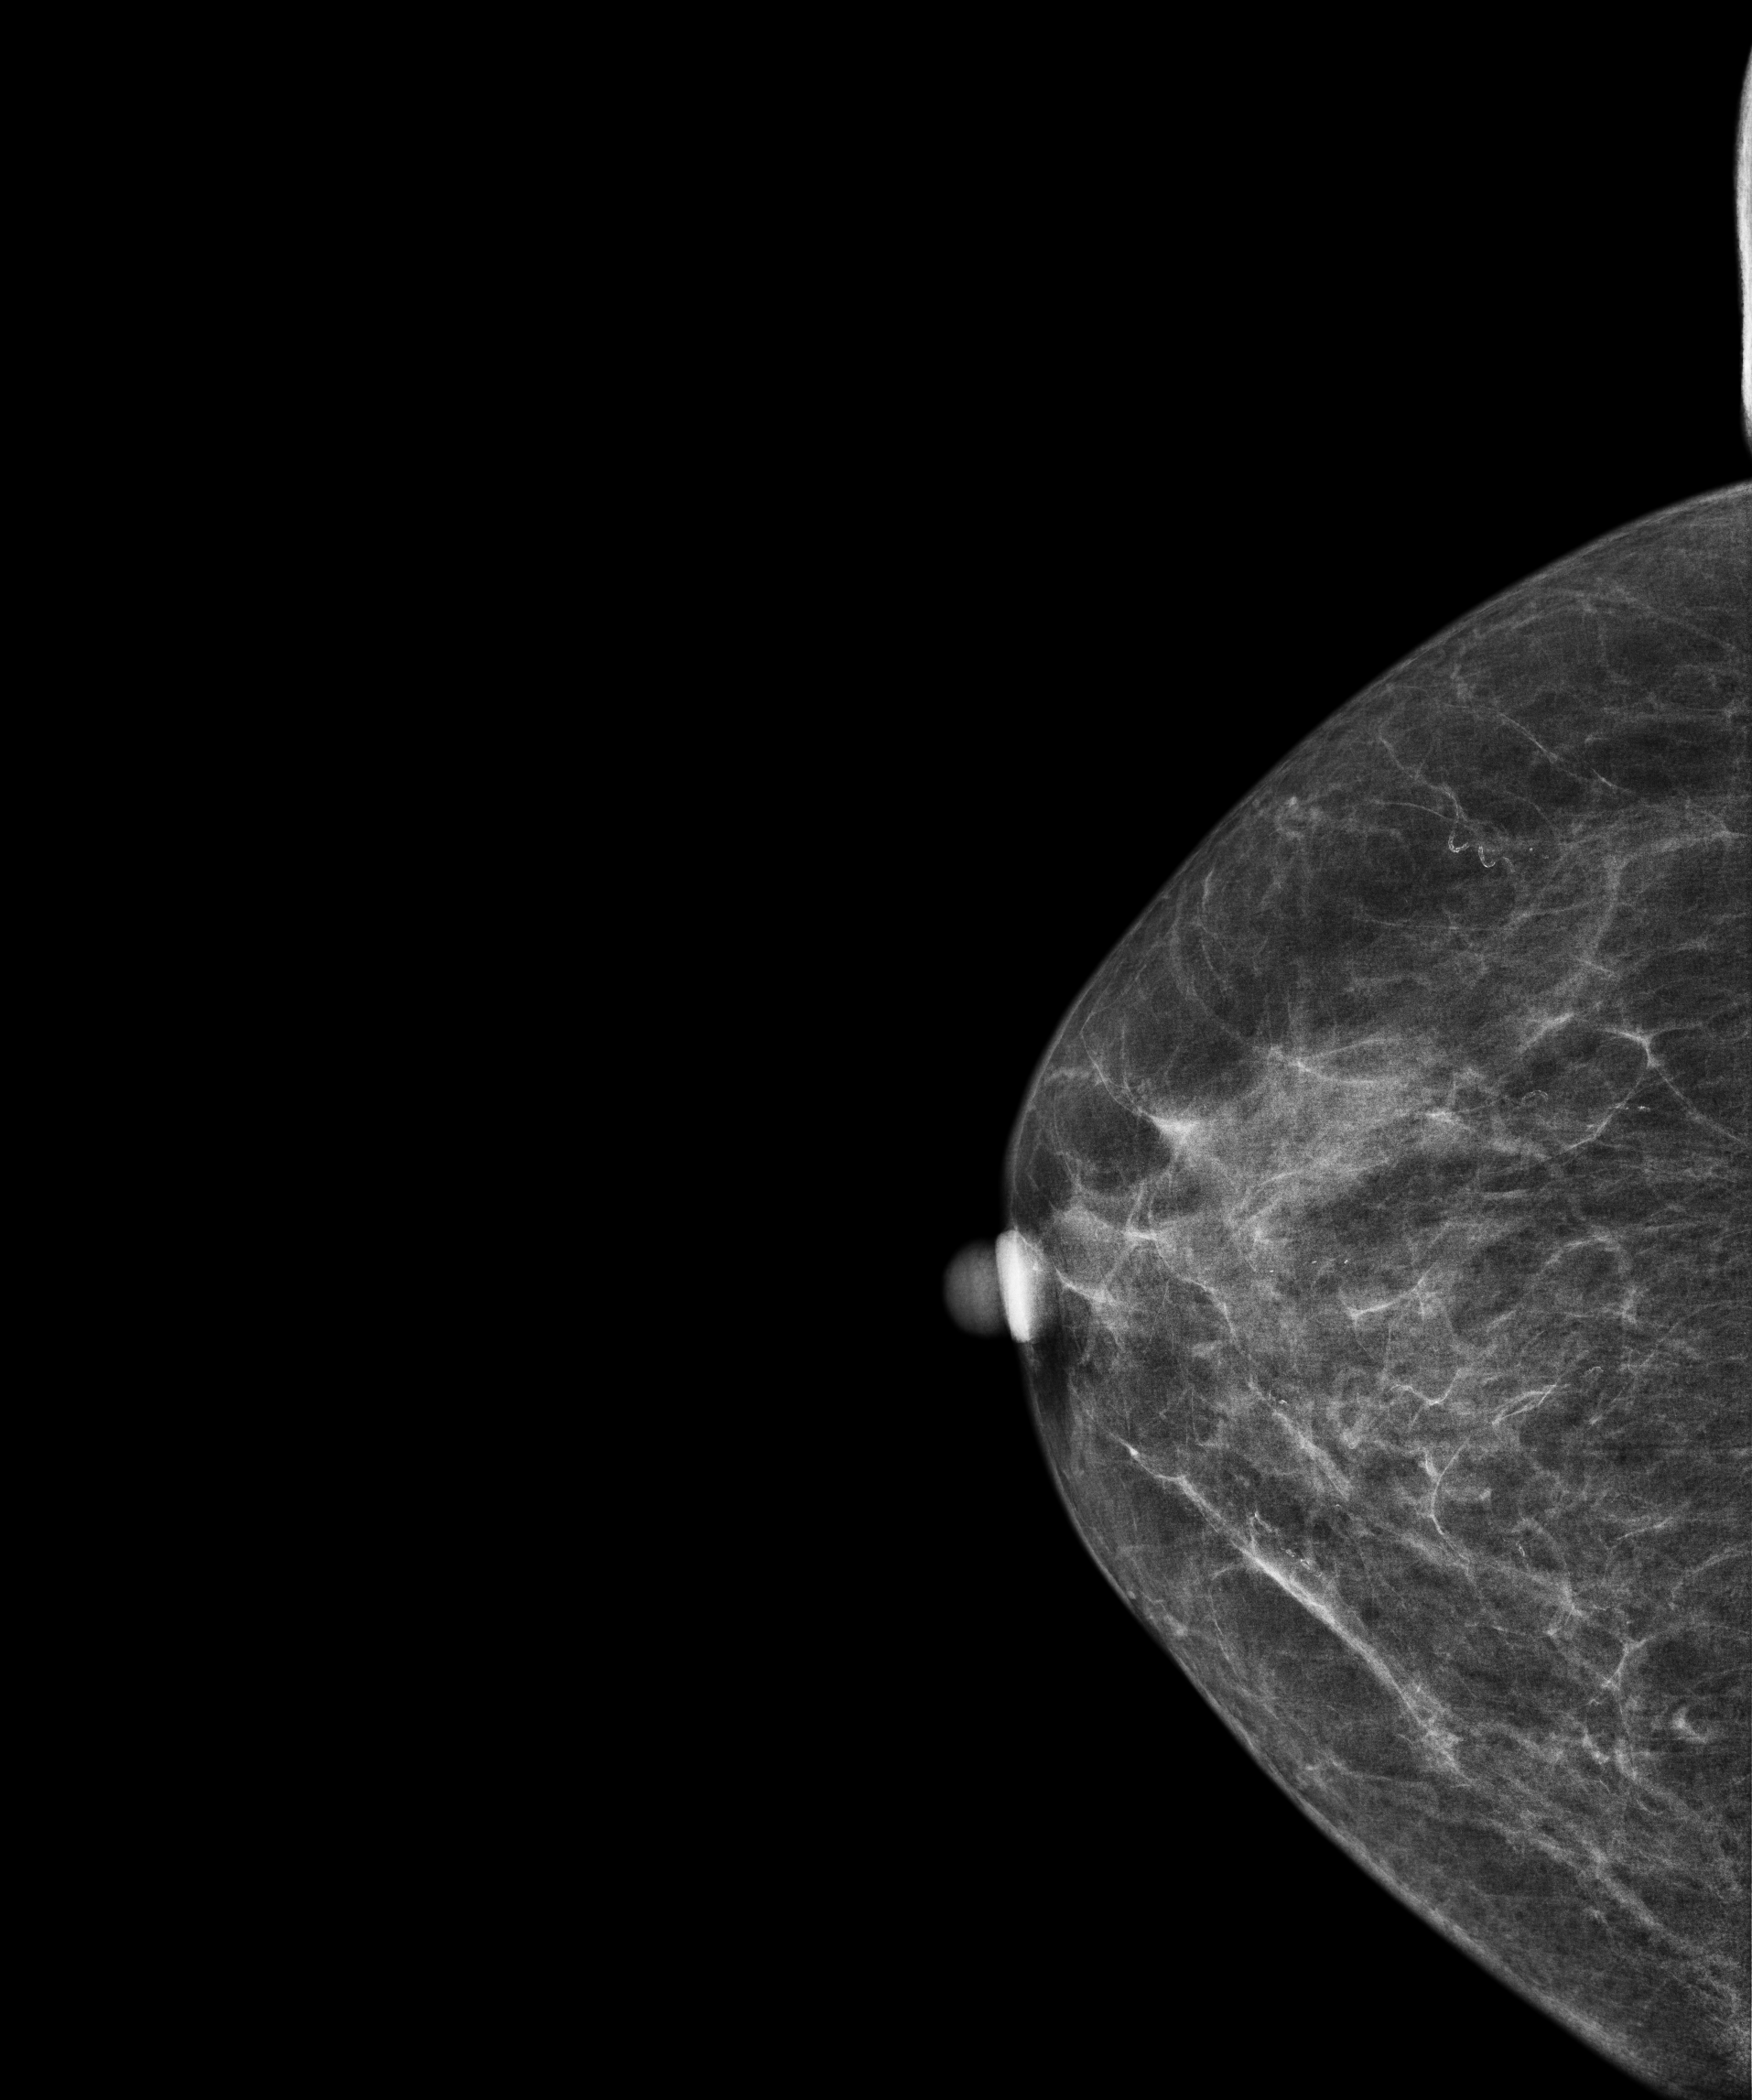
Digital mammography. Right breast, CC projection. 60 y/o patient.
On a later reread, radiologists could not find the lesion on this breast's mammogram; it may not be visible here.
This breast has a mass, histologically confirmed benign.